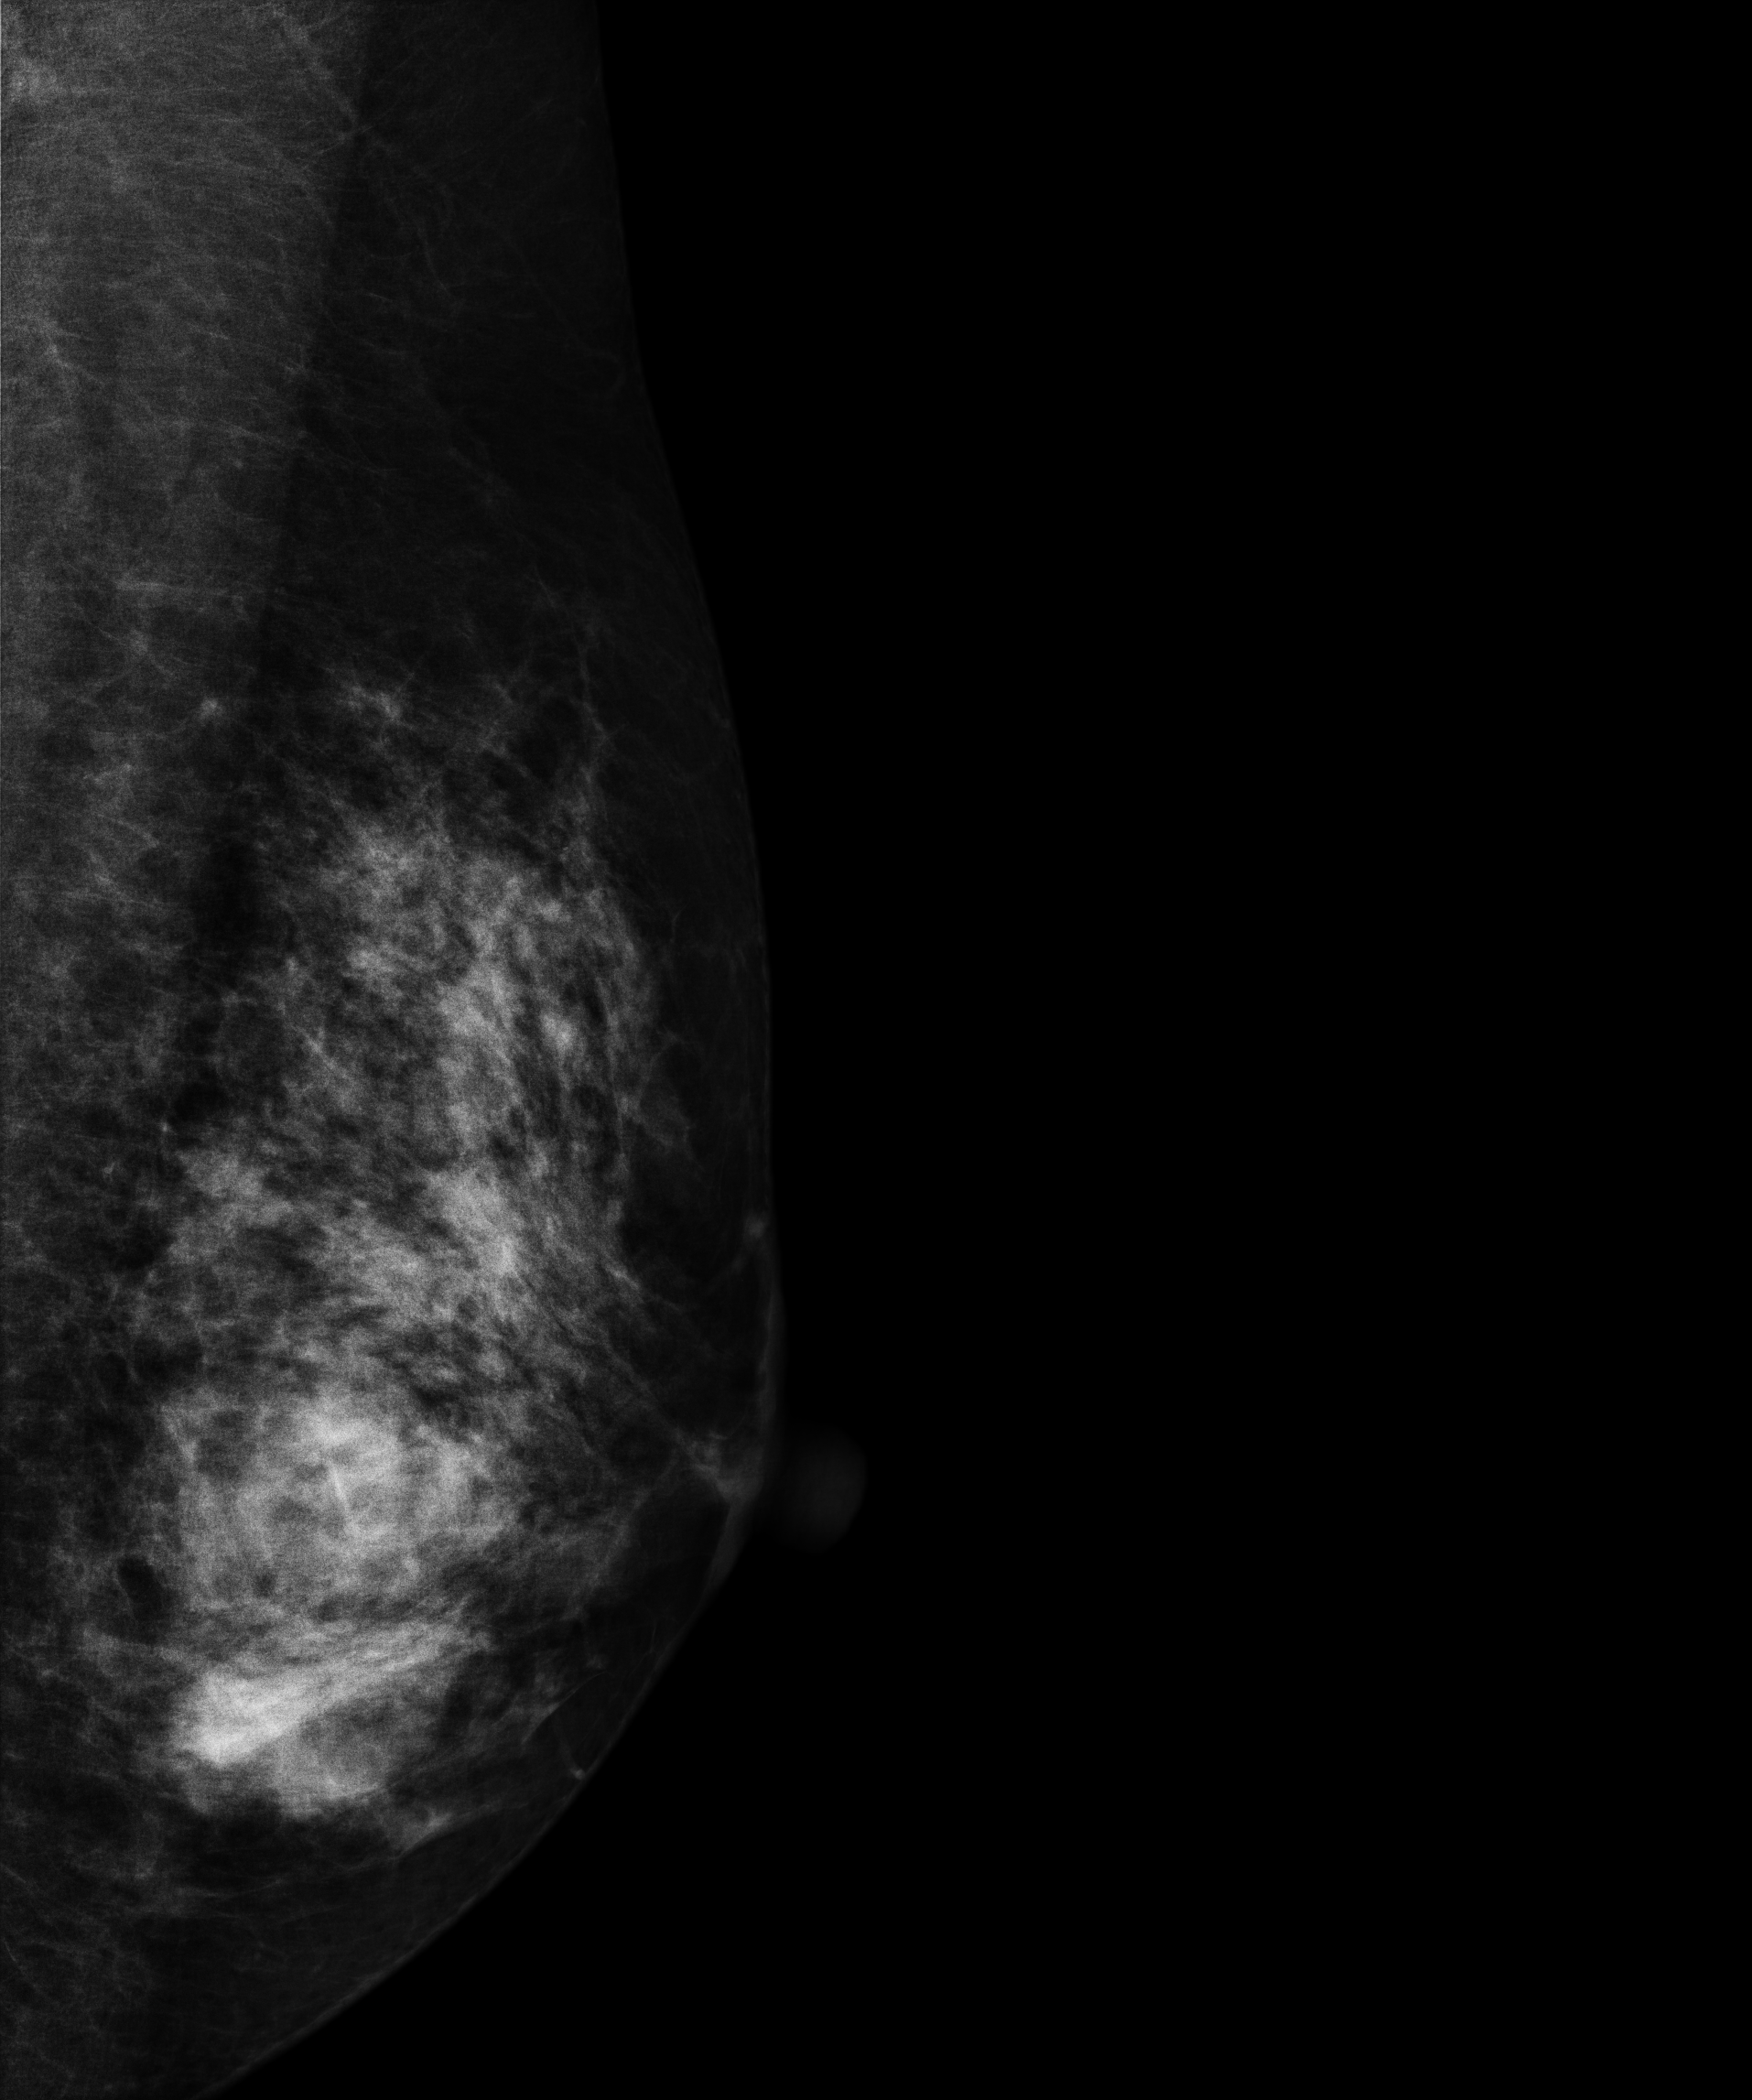
Digital mammography. Left breast, medio-lateral oblique projection. 48-year-old patient.
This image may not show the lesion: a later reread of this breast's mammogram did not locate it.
This breast has a mass, biopsy-proven benign.